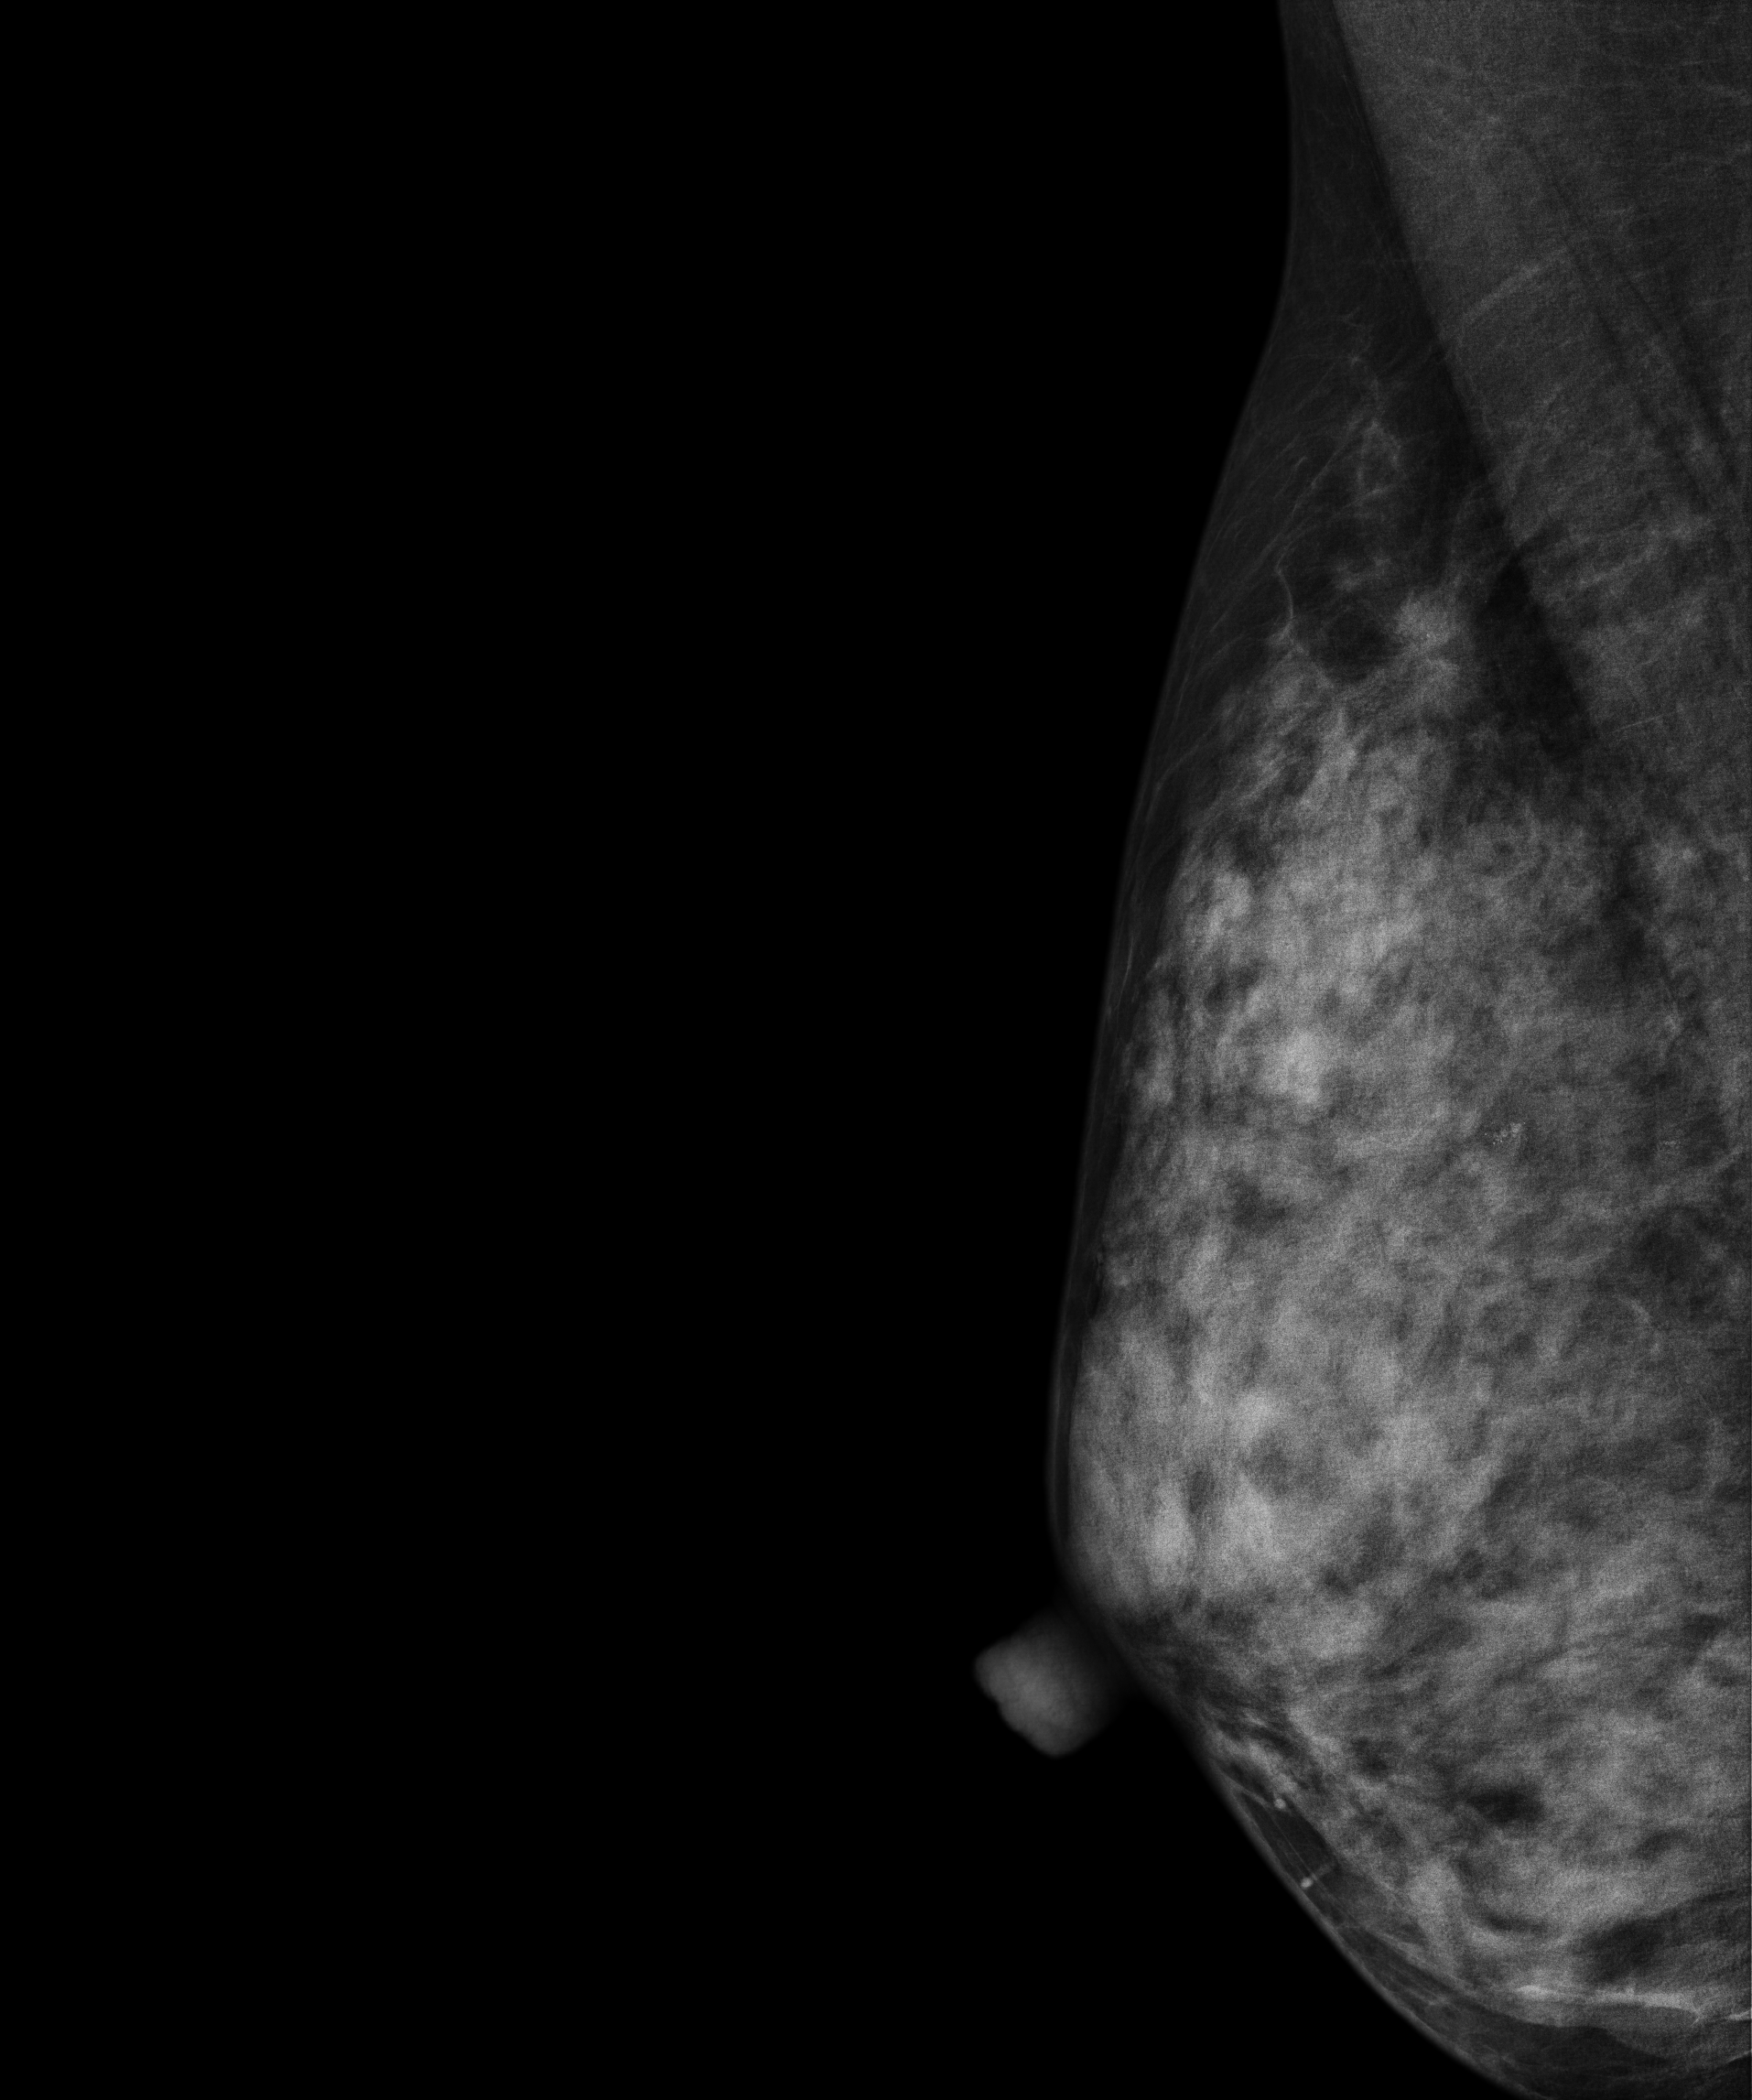
Mammogram — right medio-lateral oblique. 36 y/o patient.
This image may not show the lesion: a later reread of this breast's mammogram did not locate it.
This breast has calcifications, biopsy-proven malignant. Molecular subtype: luminal B.